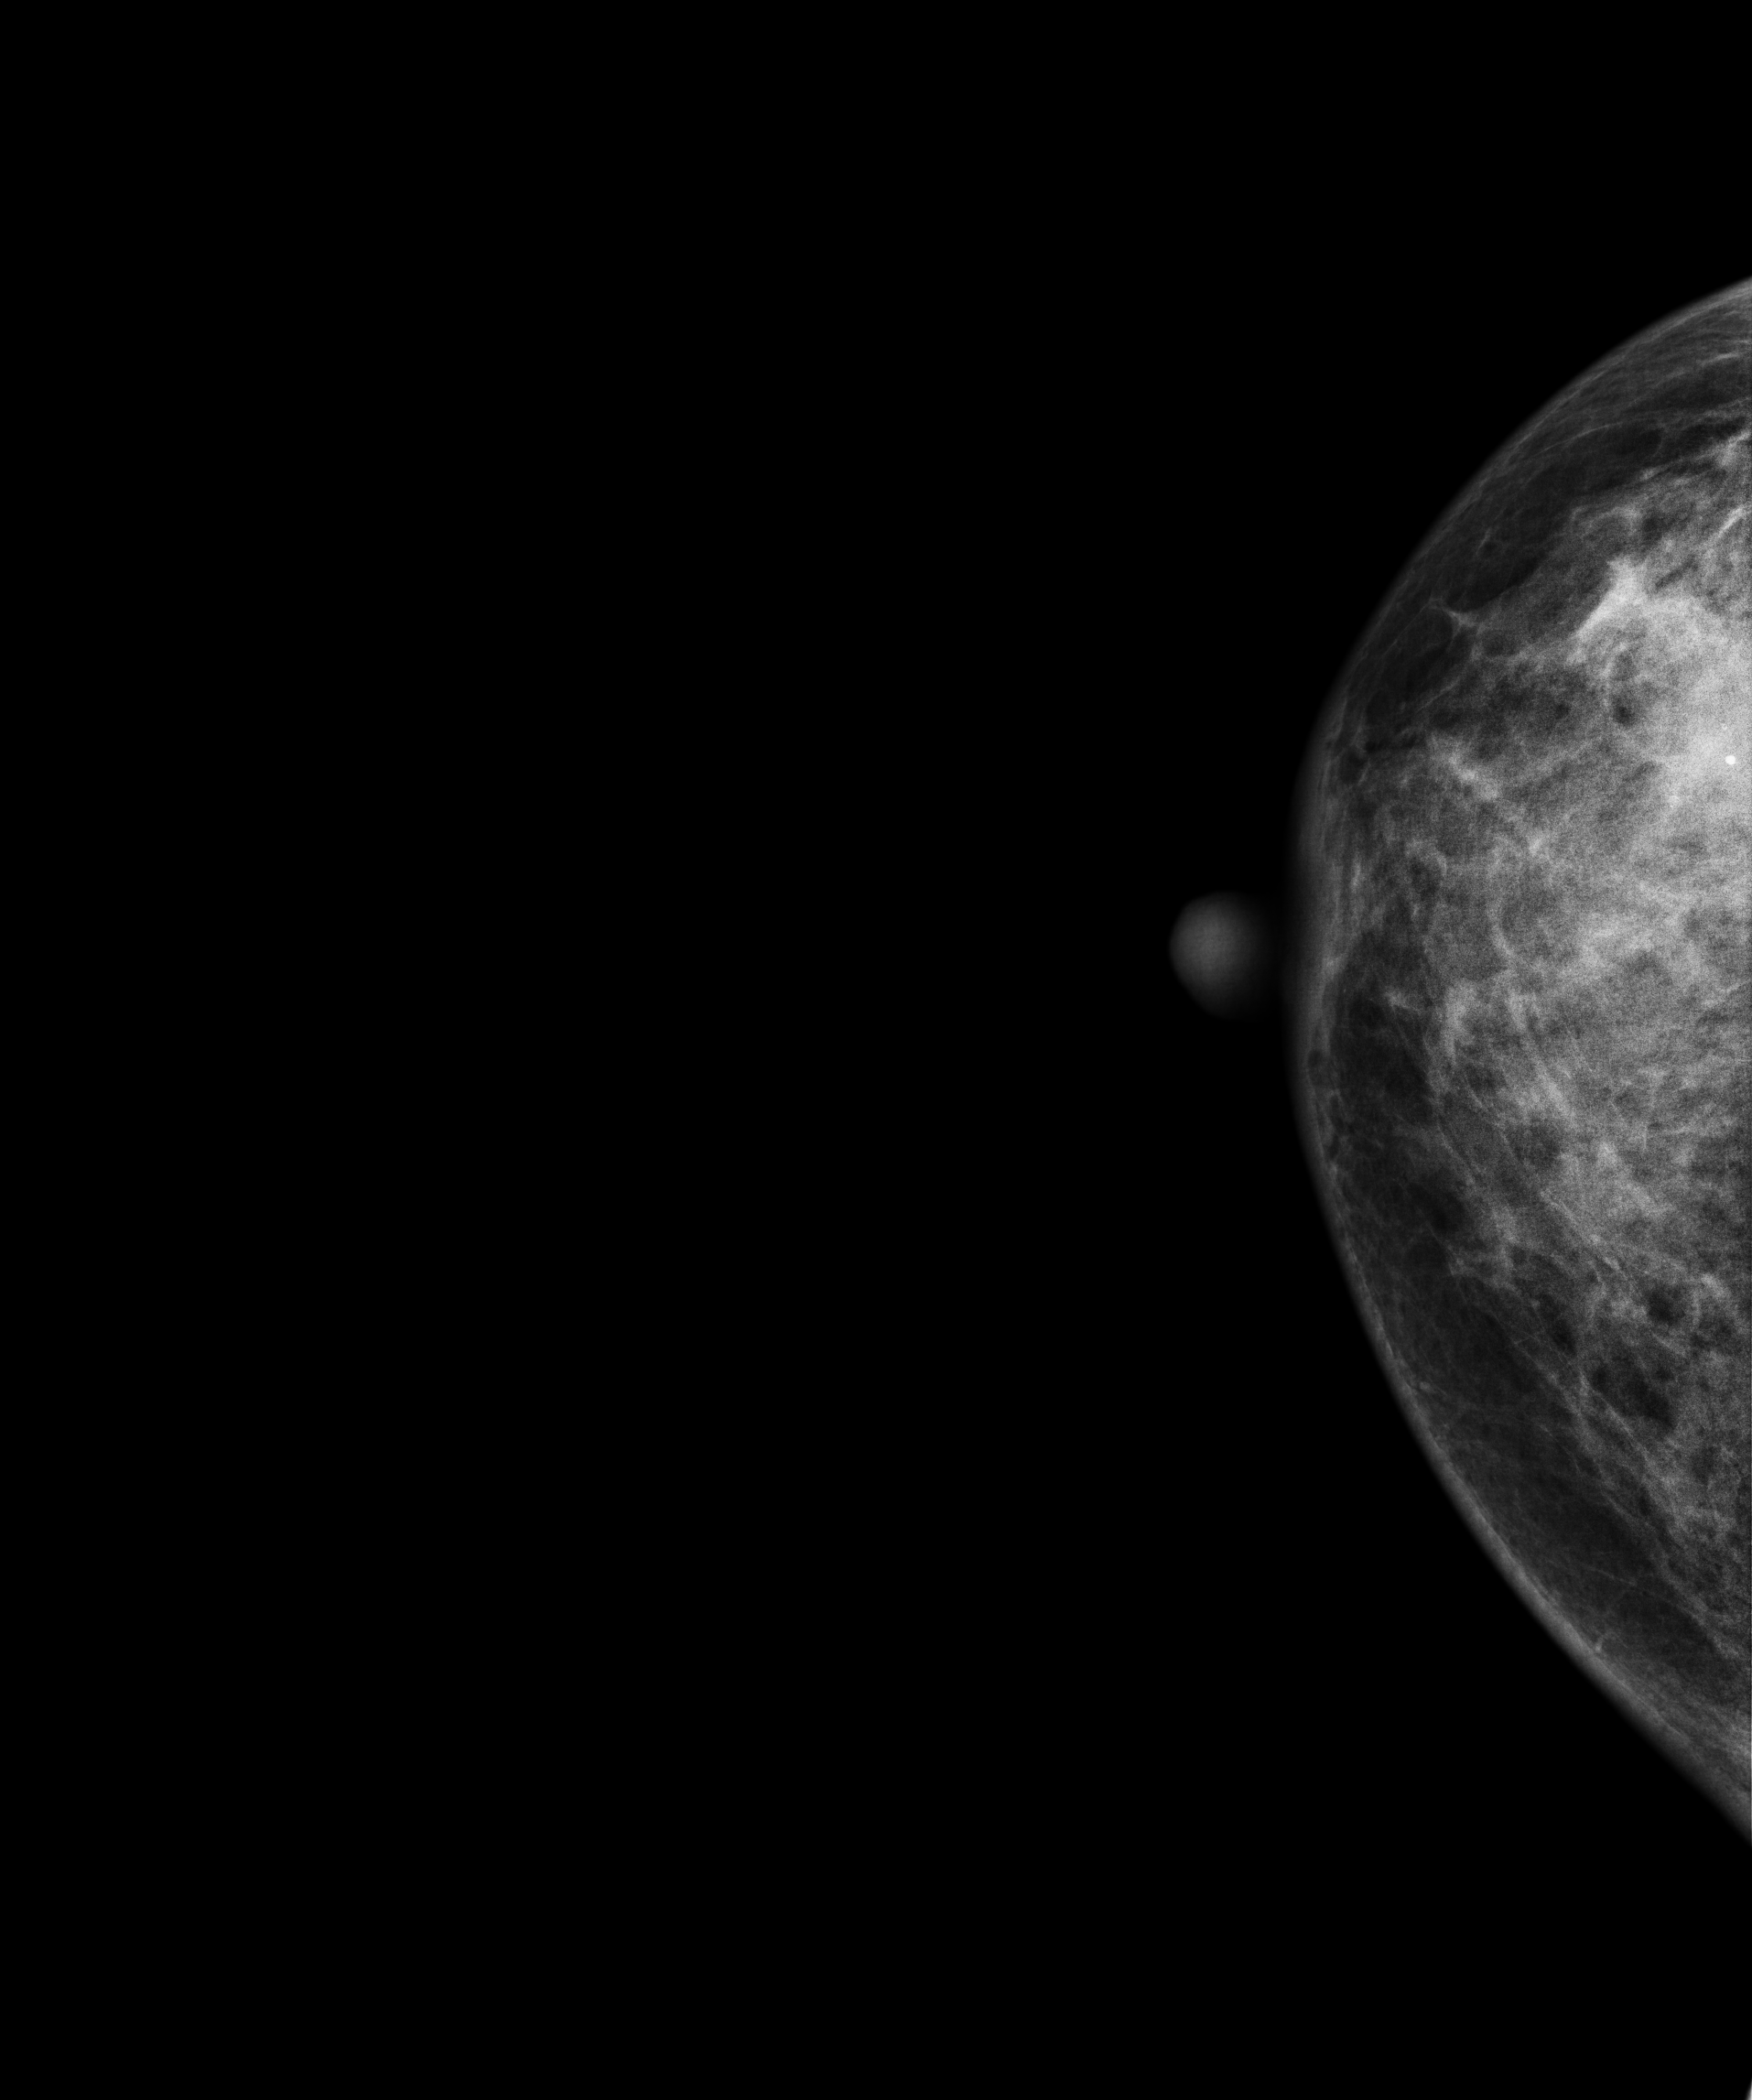
Digital mammography. Right breast, CC projection. 54 y/o patient.
This breast has a mass and calcifications, biopsy-confirmed malignant.